Digital mammography. Right breast, medio-lateral oblique projection. Patient age 49.
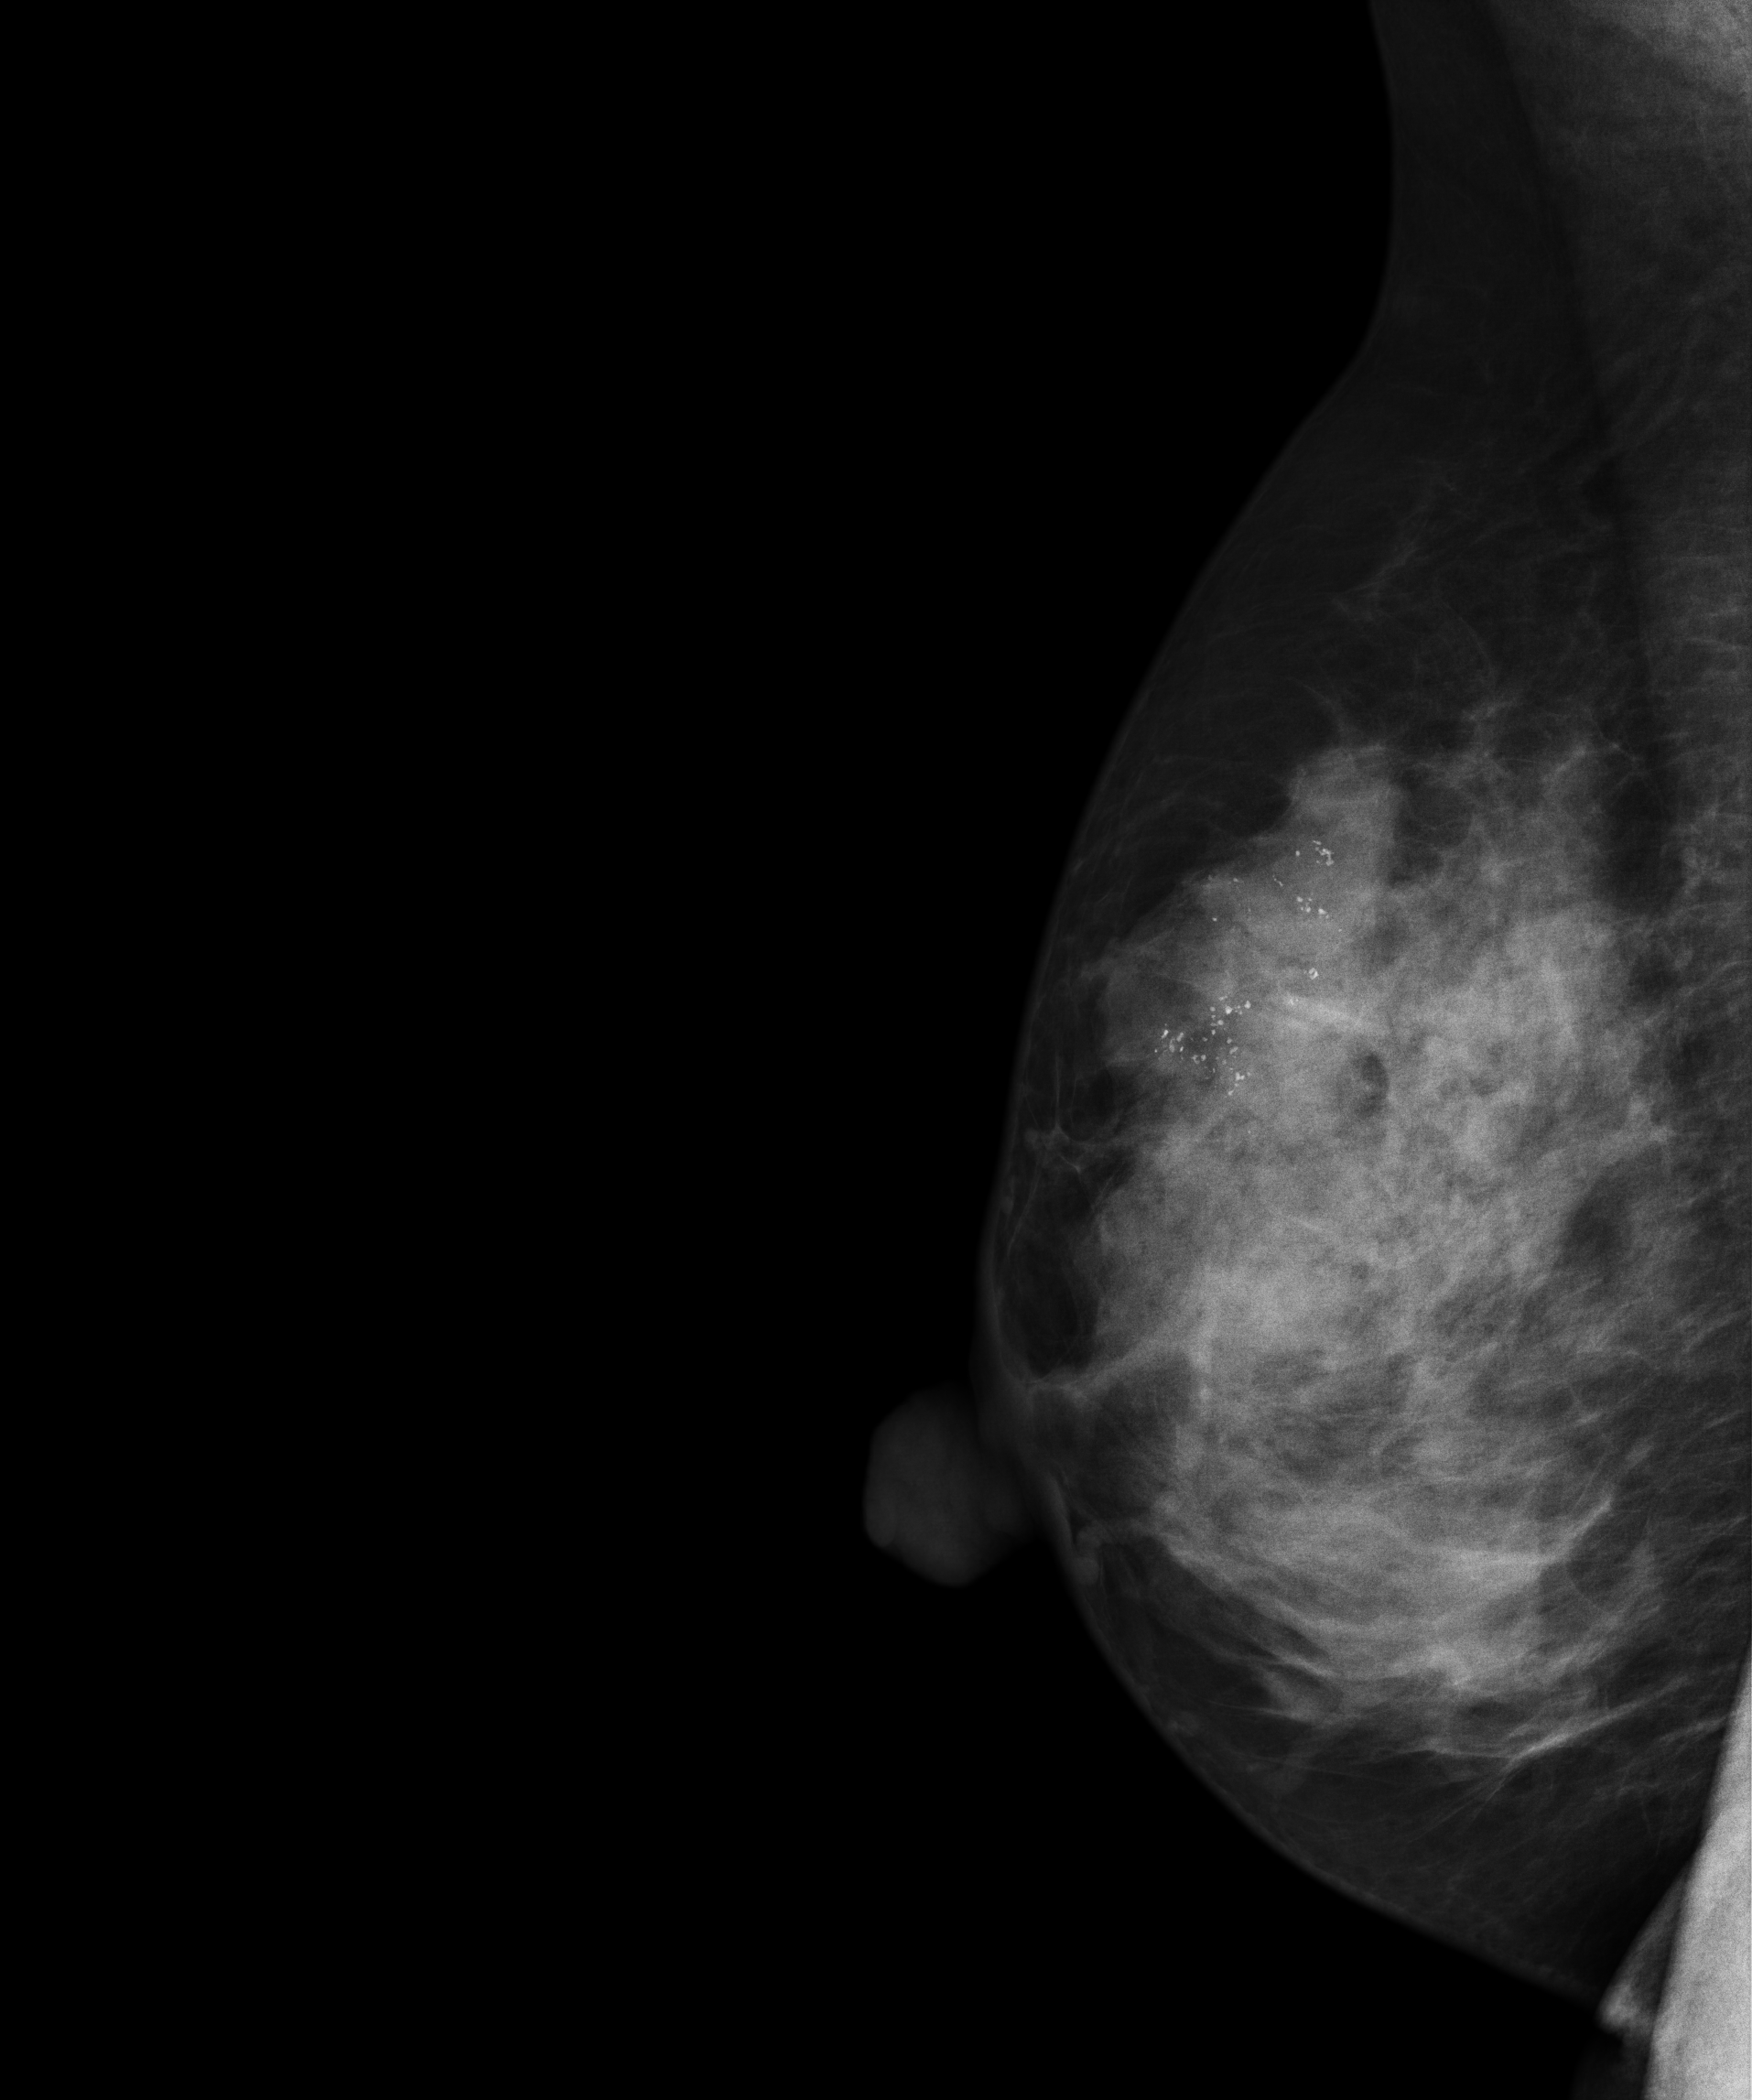
This breast has calcifications, histologically confirmed malignant. Molecular subtype: luminal B.